Digital mammography. Left breast, CC projection. Patient age 45.
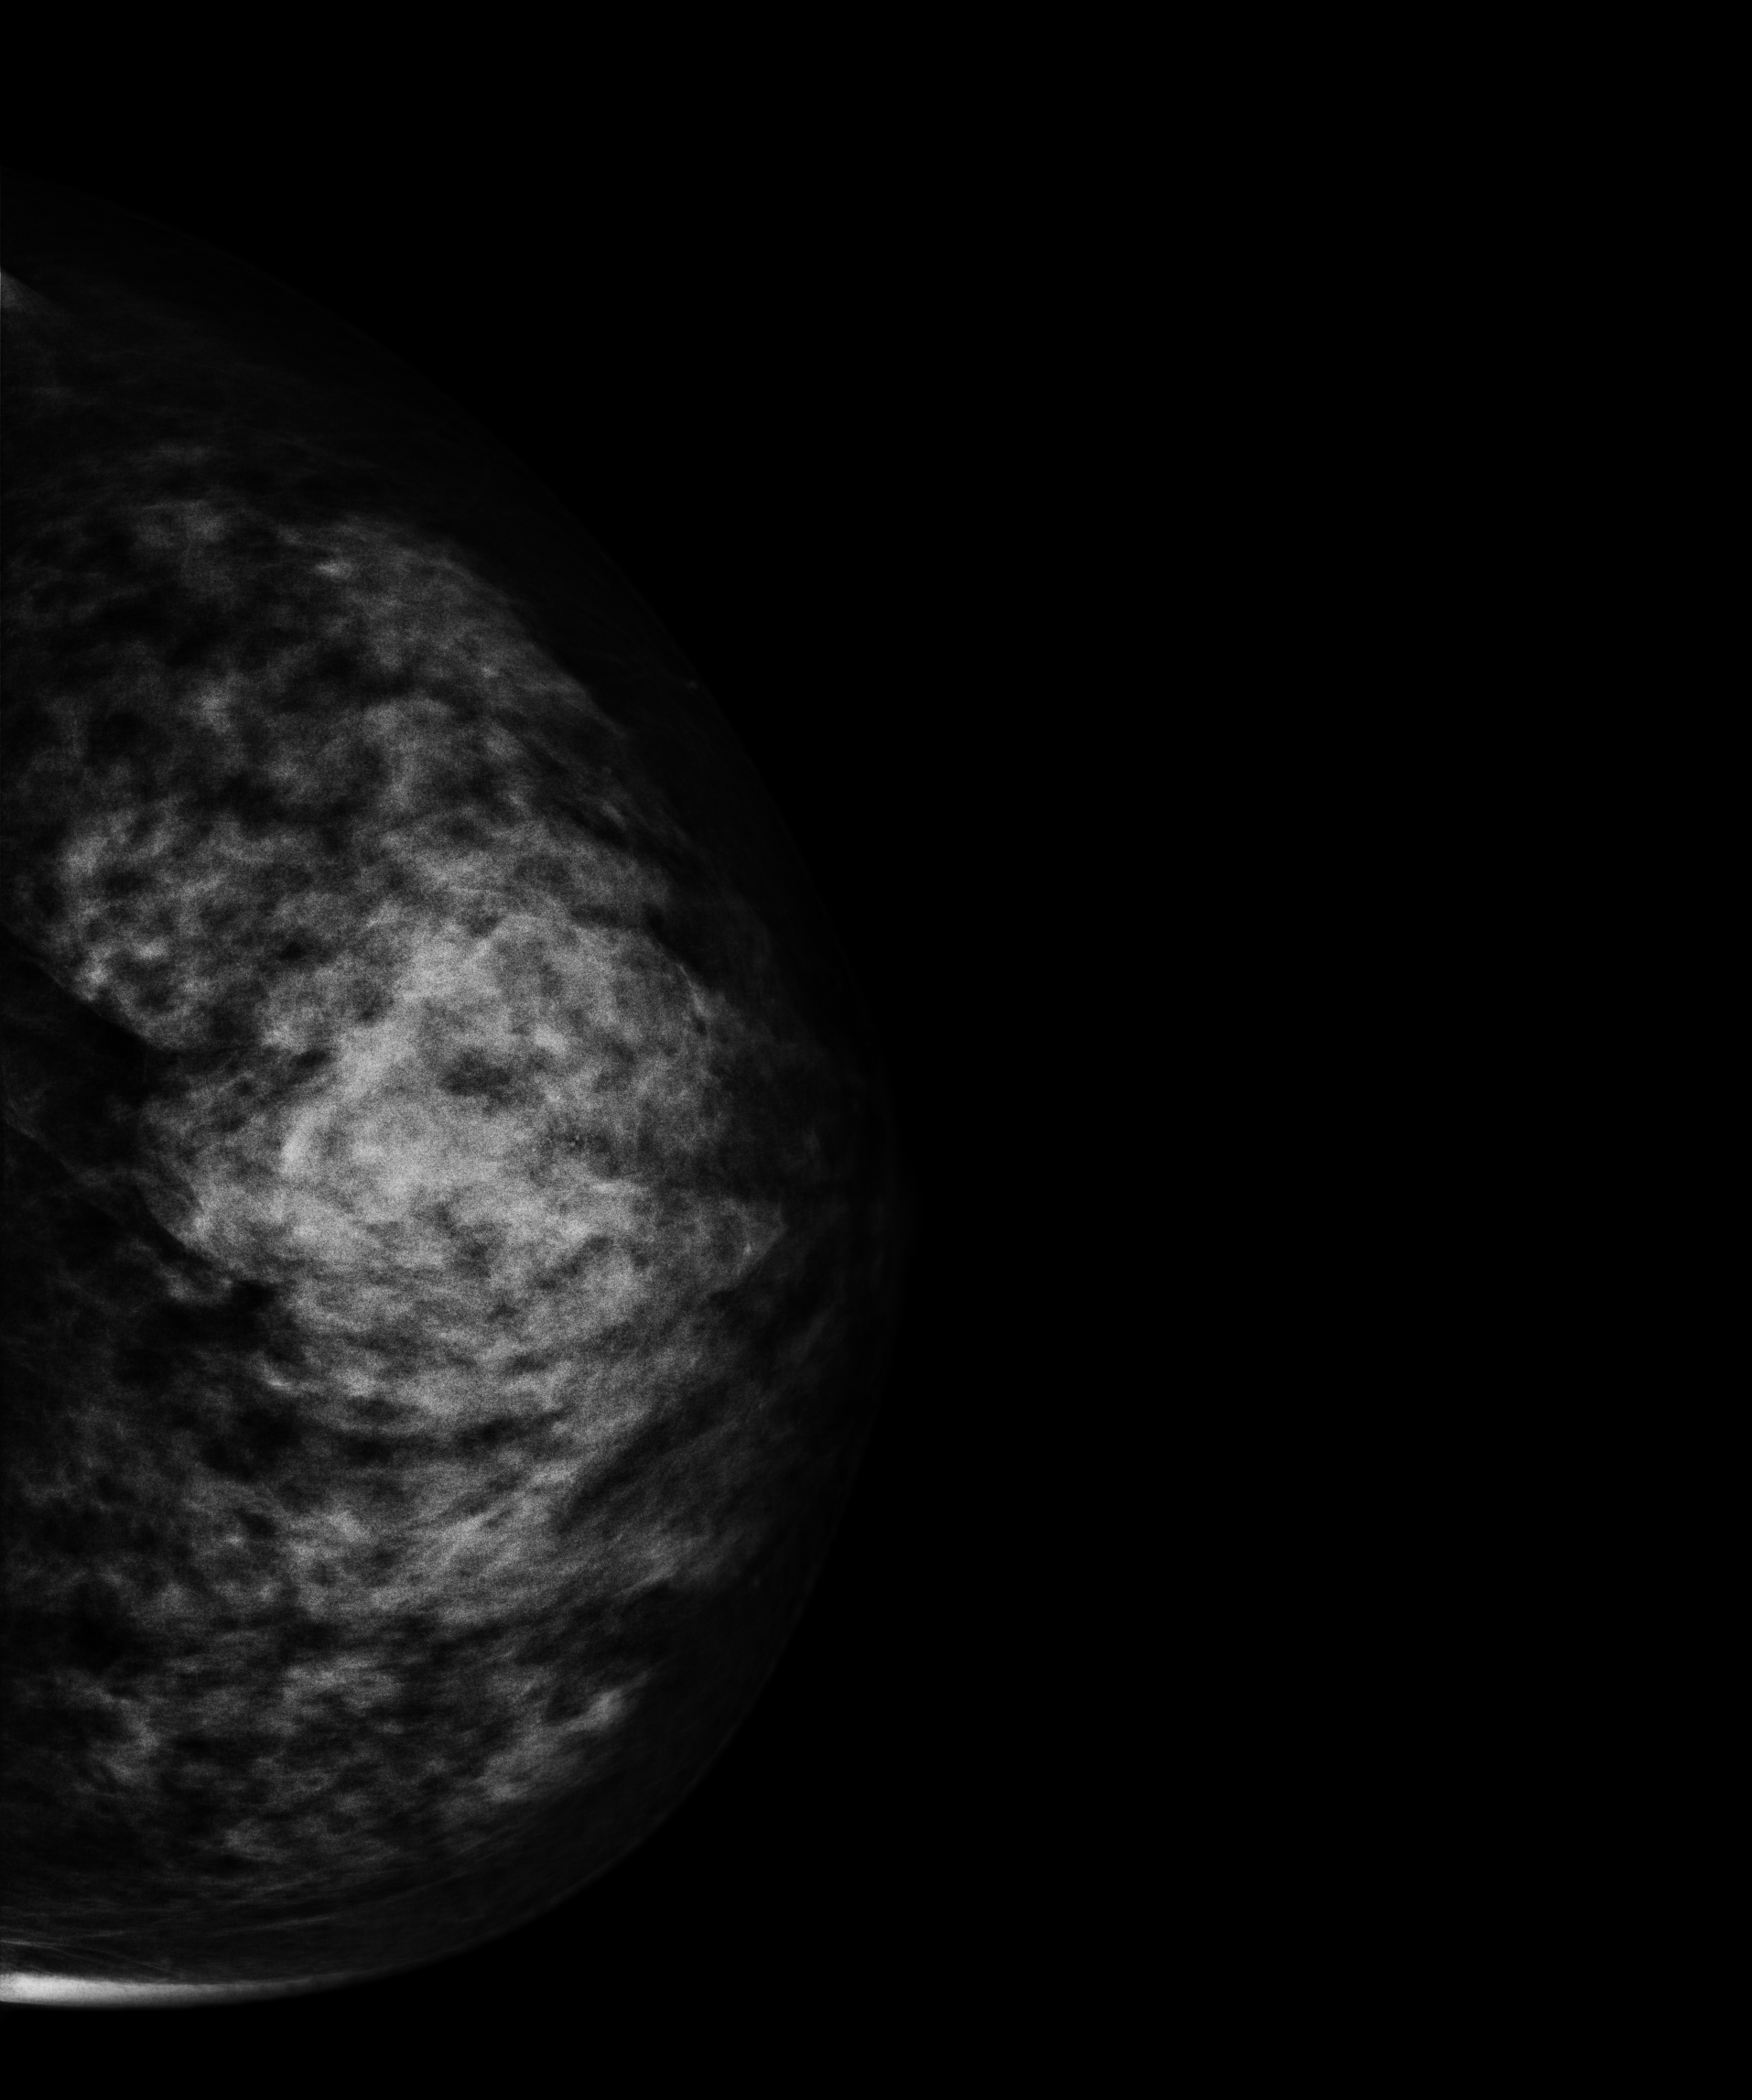
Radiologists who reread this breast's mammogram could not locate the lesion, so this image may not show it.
This breast has a mass, pathology-confirmed malignant. Molecular subtype: HER2-enriched.